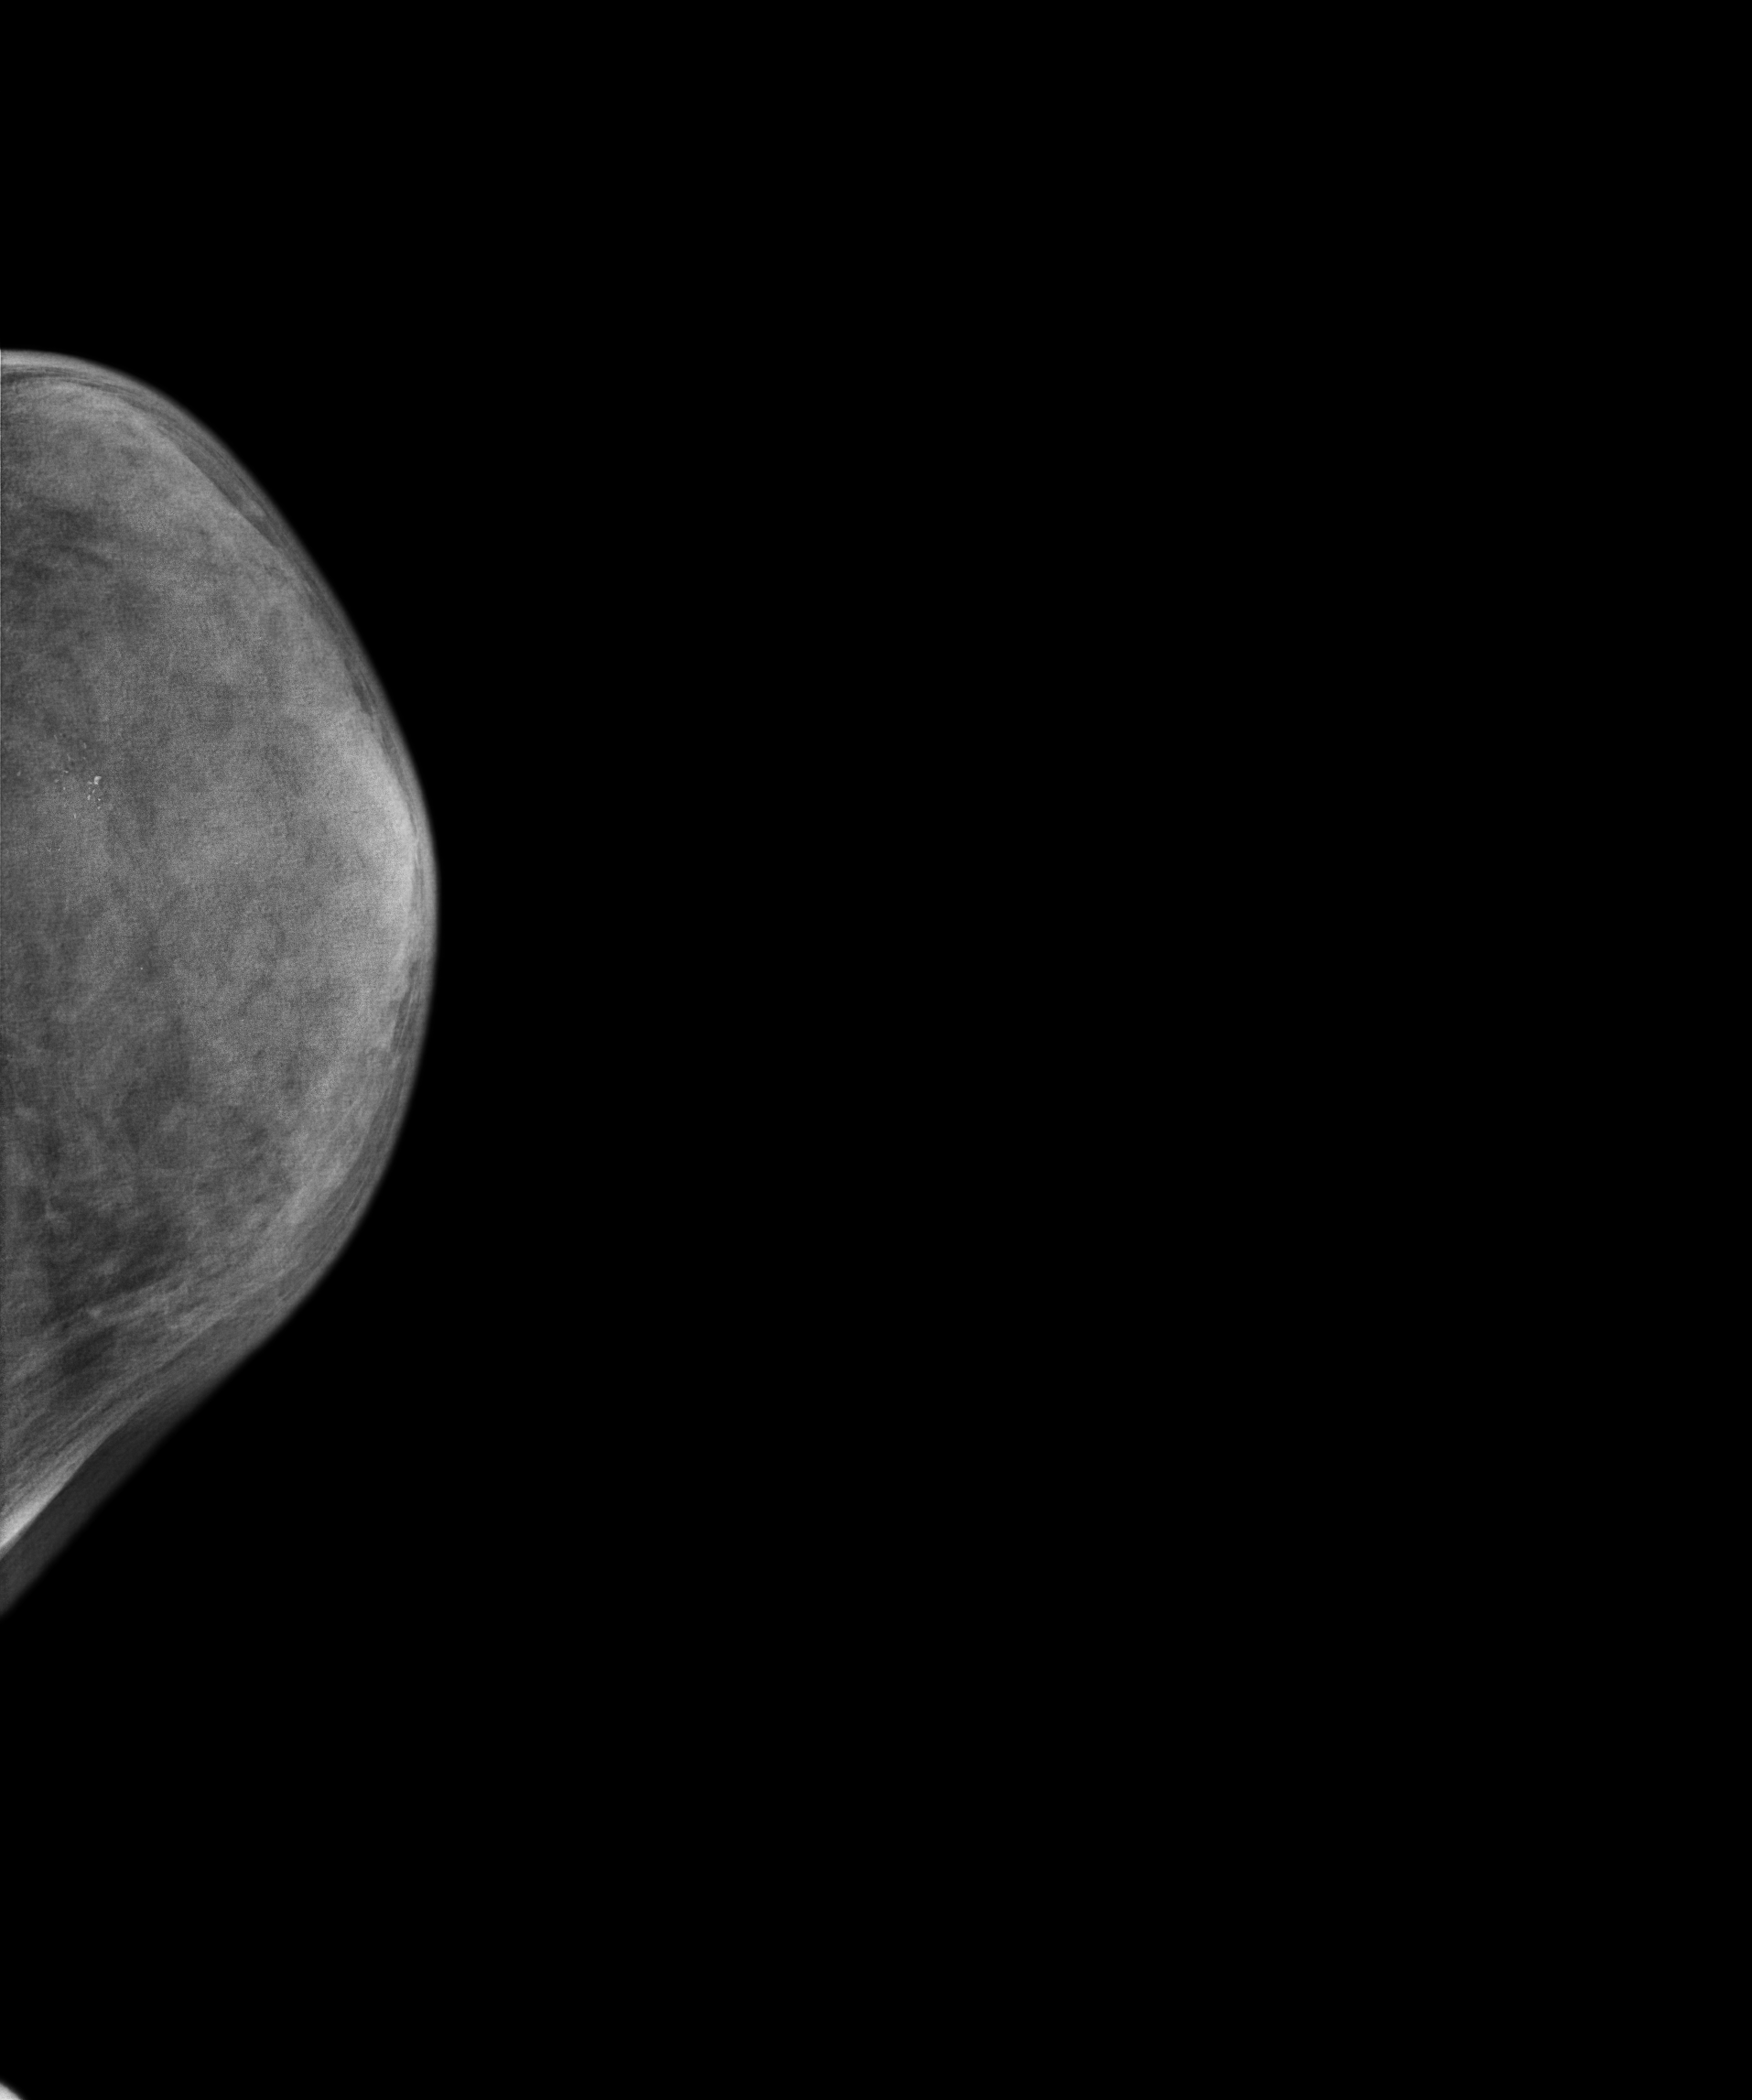
CC mammogram of the left breast. 57 y/o patient.
This breast has calcifications, histologically confirmed malignant. Molecular subtype: triple-negative.